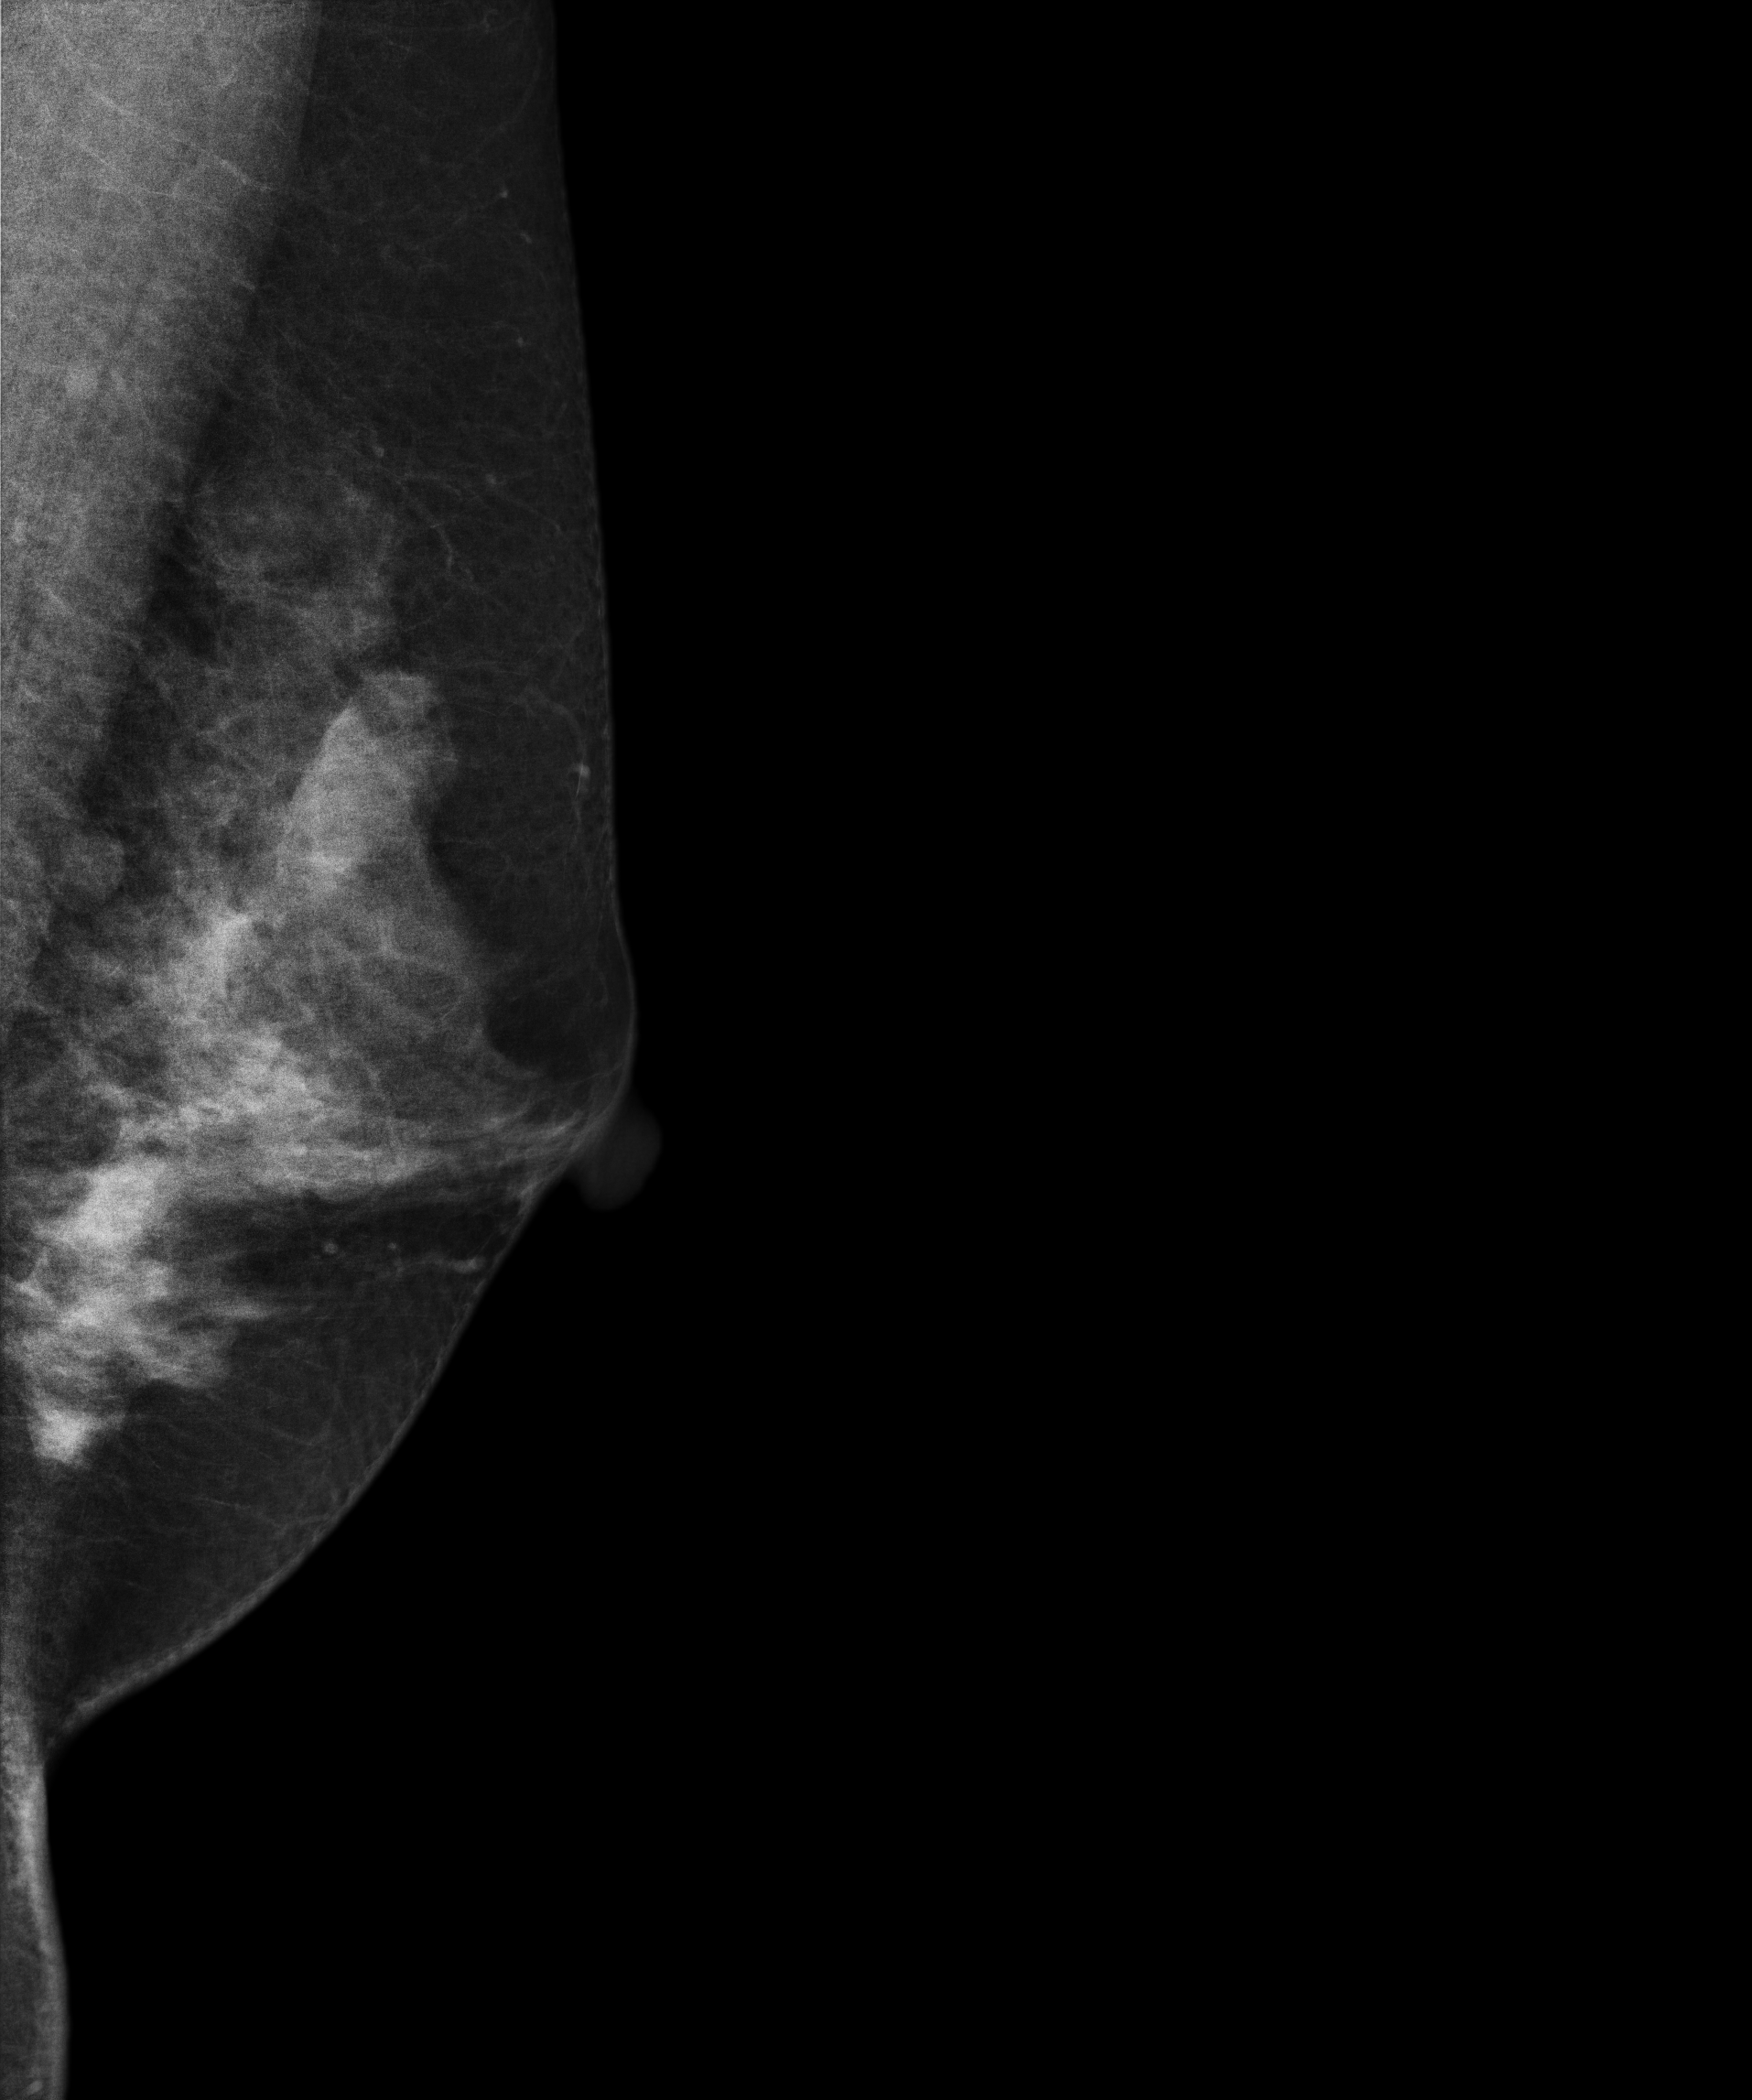
Mammogram, left breast, MLO view. 39-year-old patient.
Contralateral breast — no documented abnormality on this side.